Left-breast mammogram, medio-lateral oblique. 49 y/o patient.
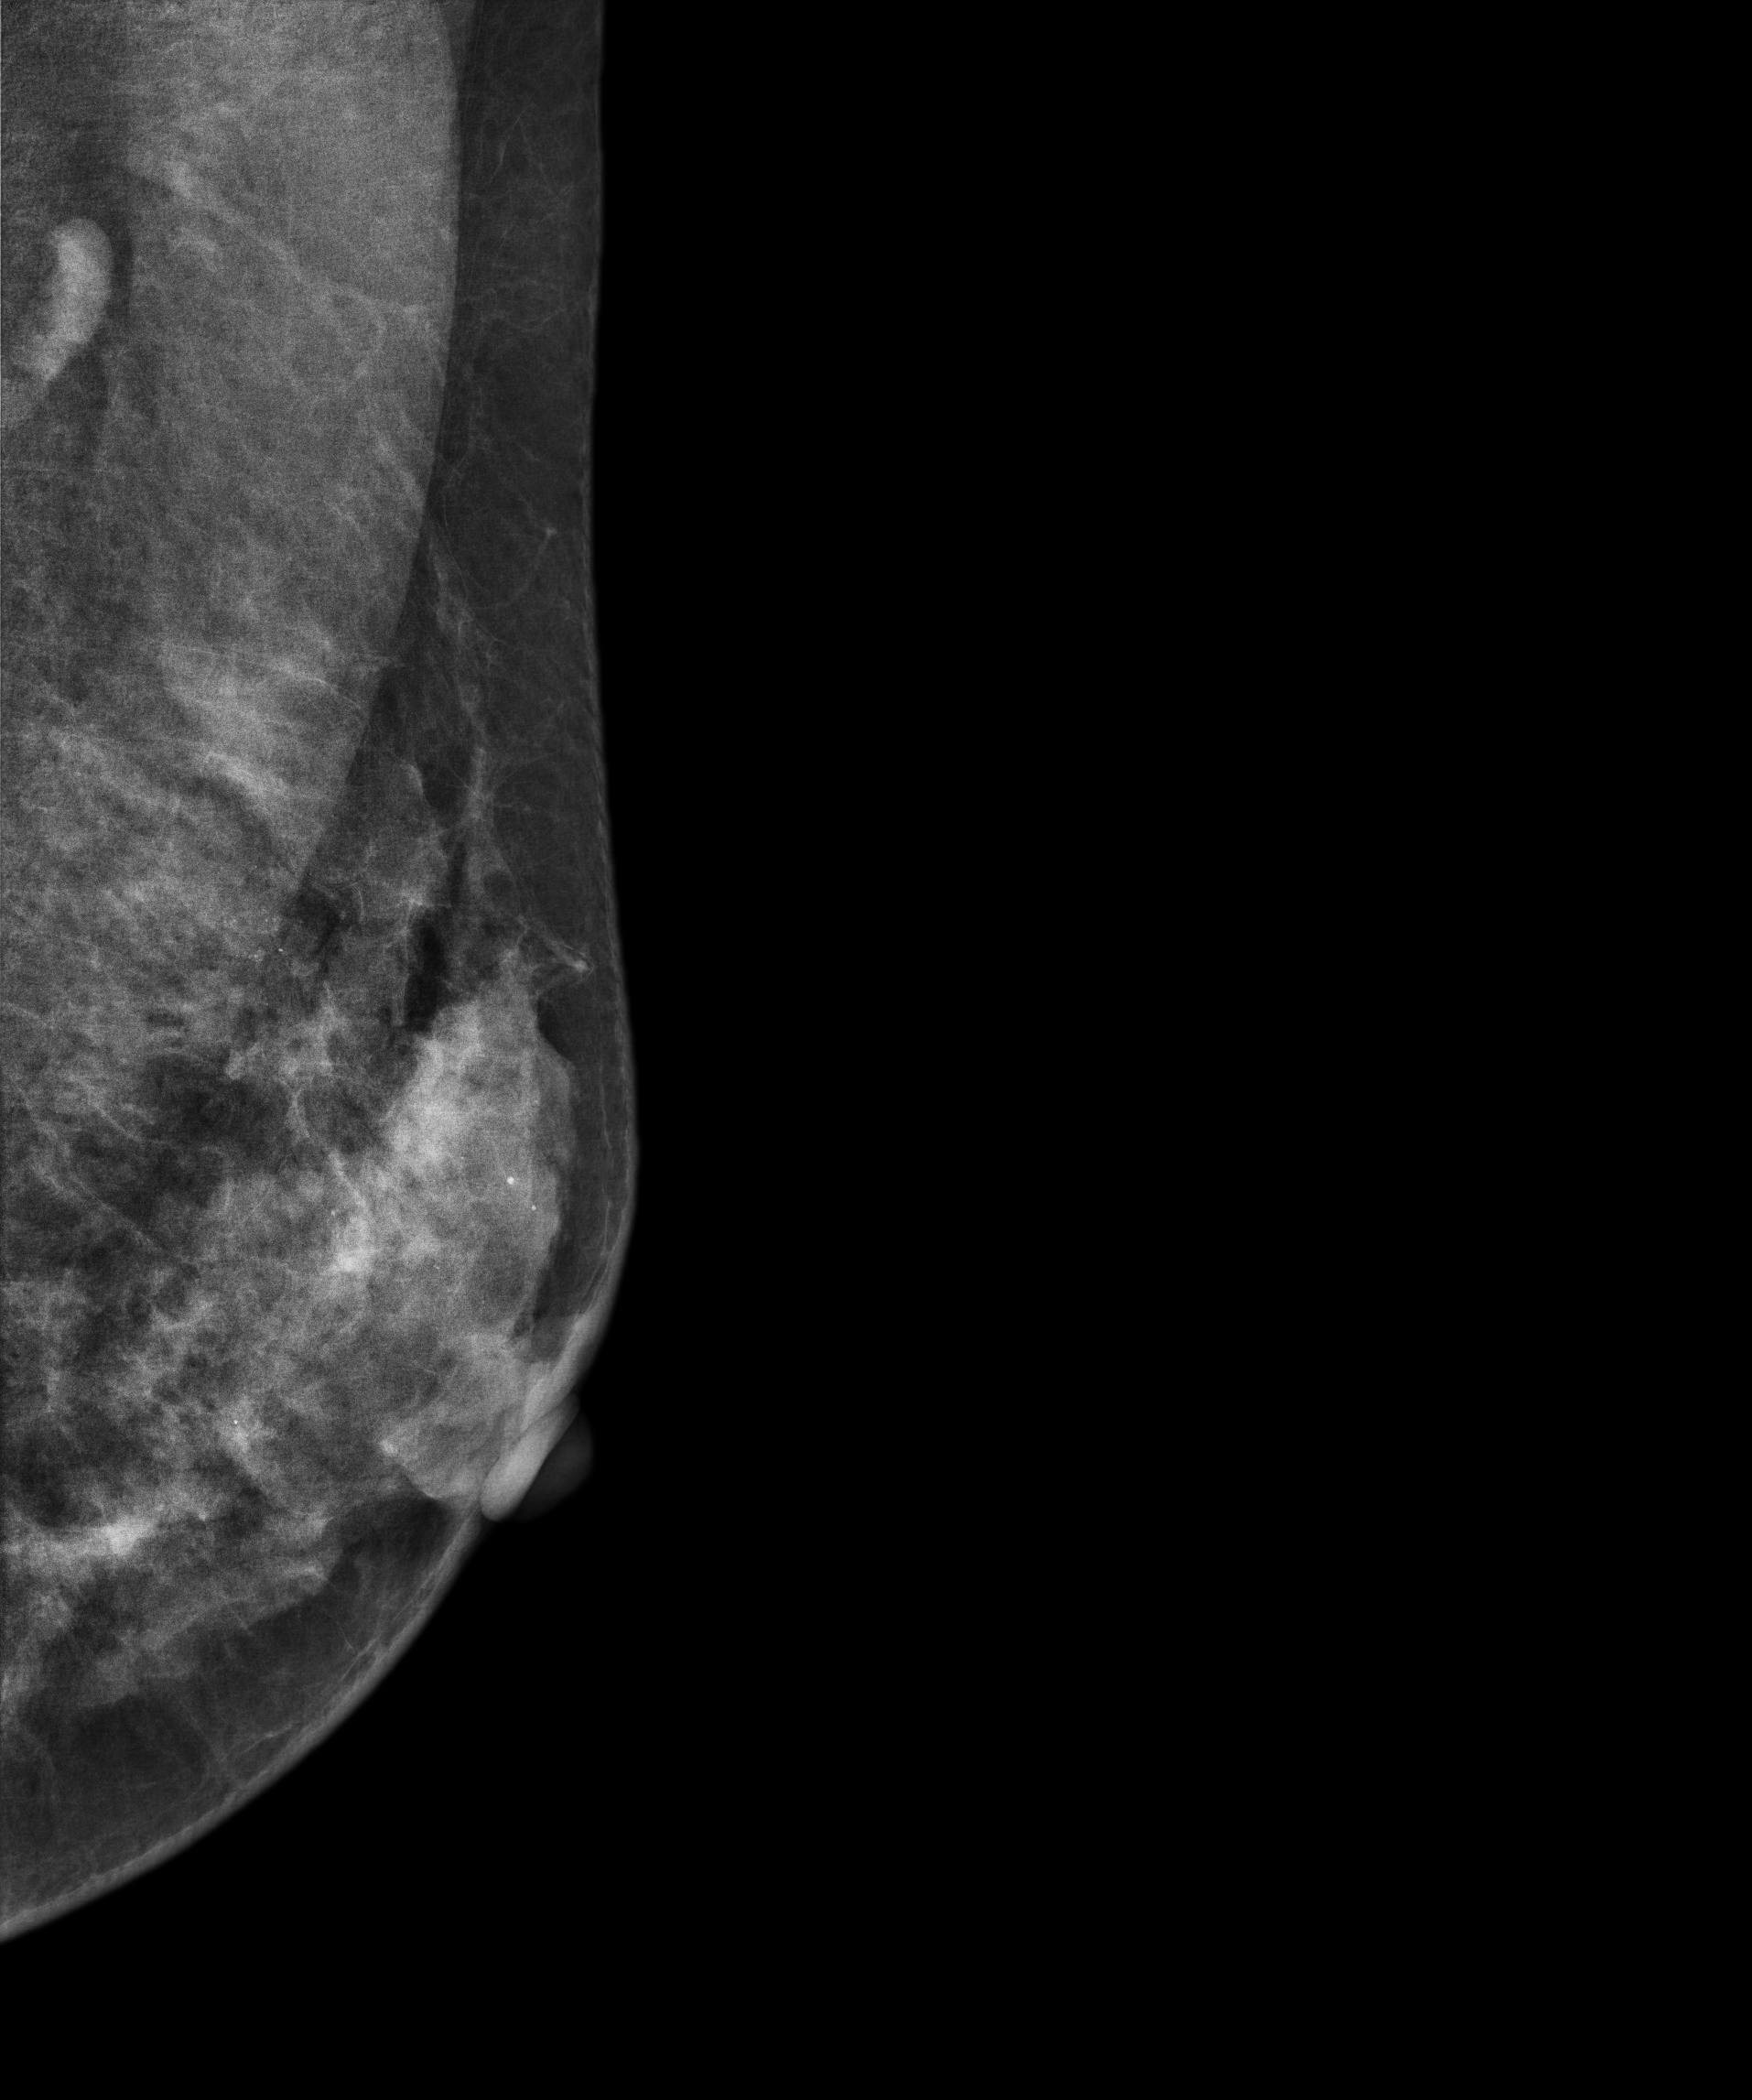
This breast has a mass and calcifications, biopsy-proven malignant. Molecular subtype: luminal A.